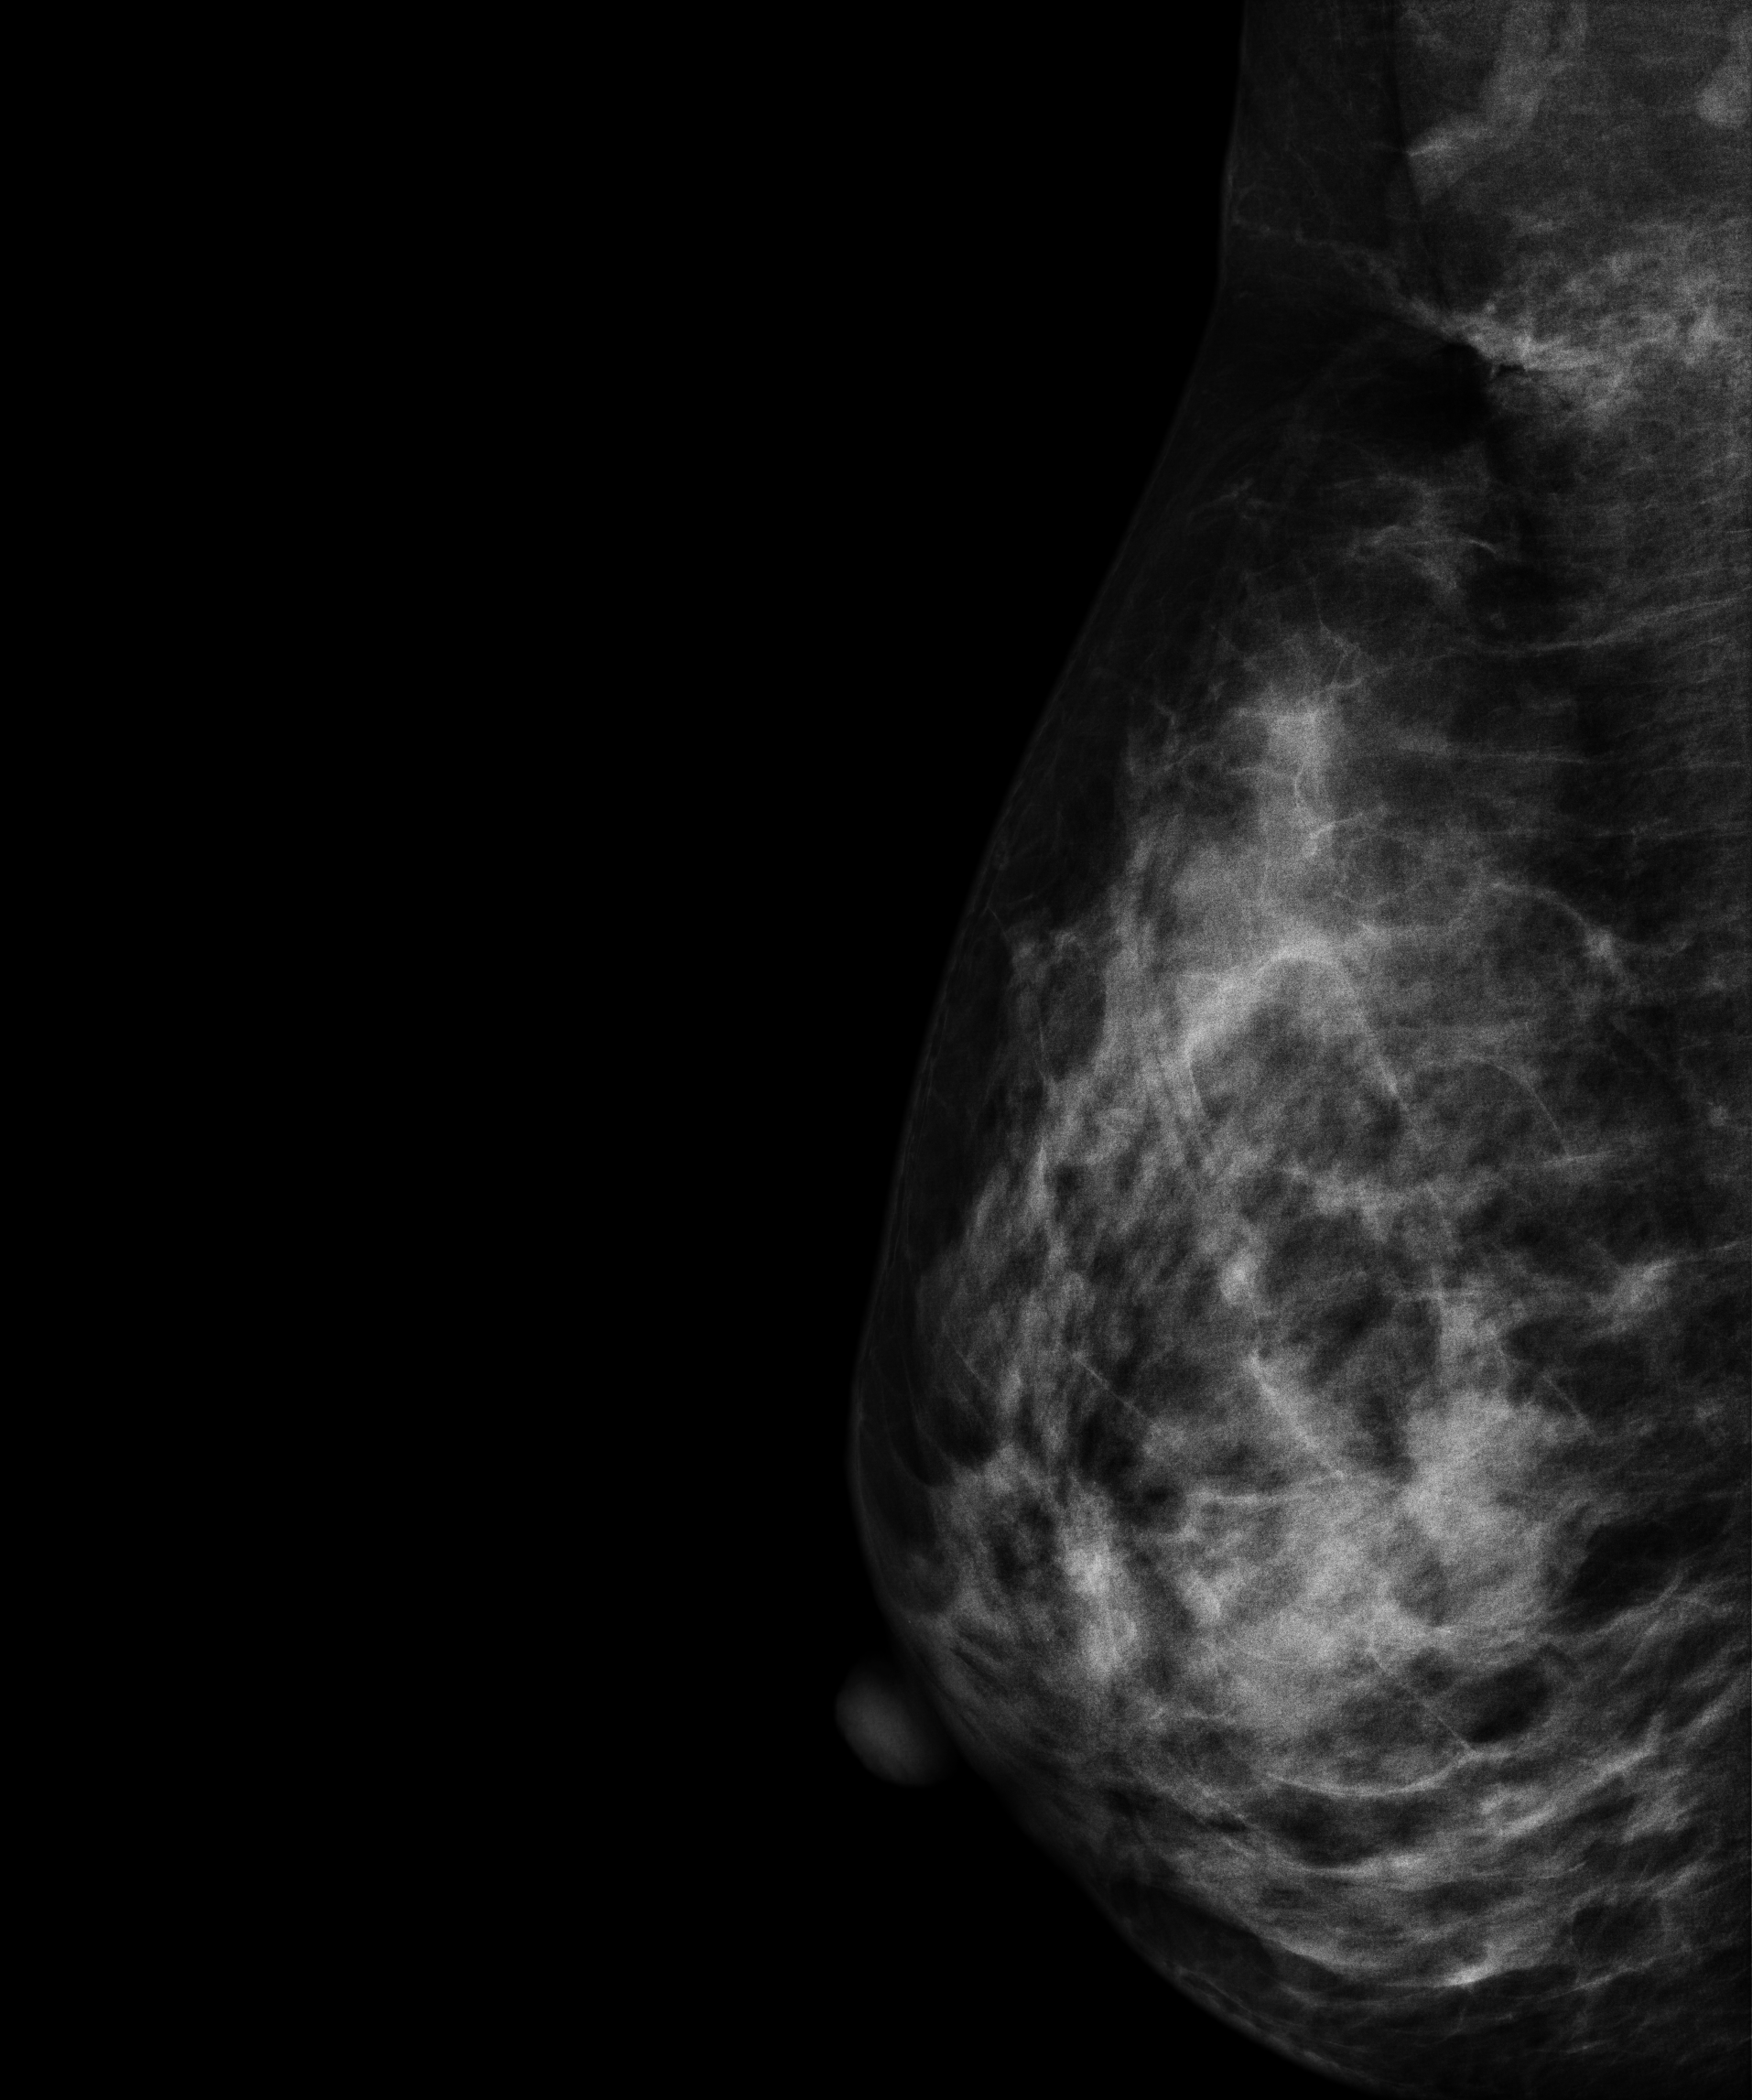
MLO mammogram of the right breast. 34-year-old patient.
This breast has a mass, biopsy-proven malignant.